Mammogram, left breast, MLO view. 51-year-old patient.
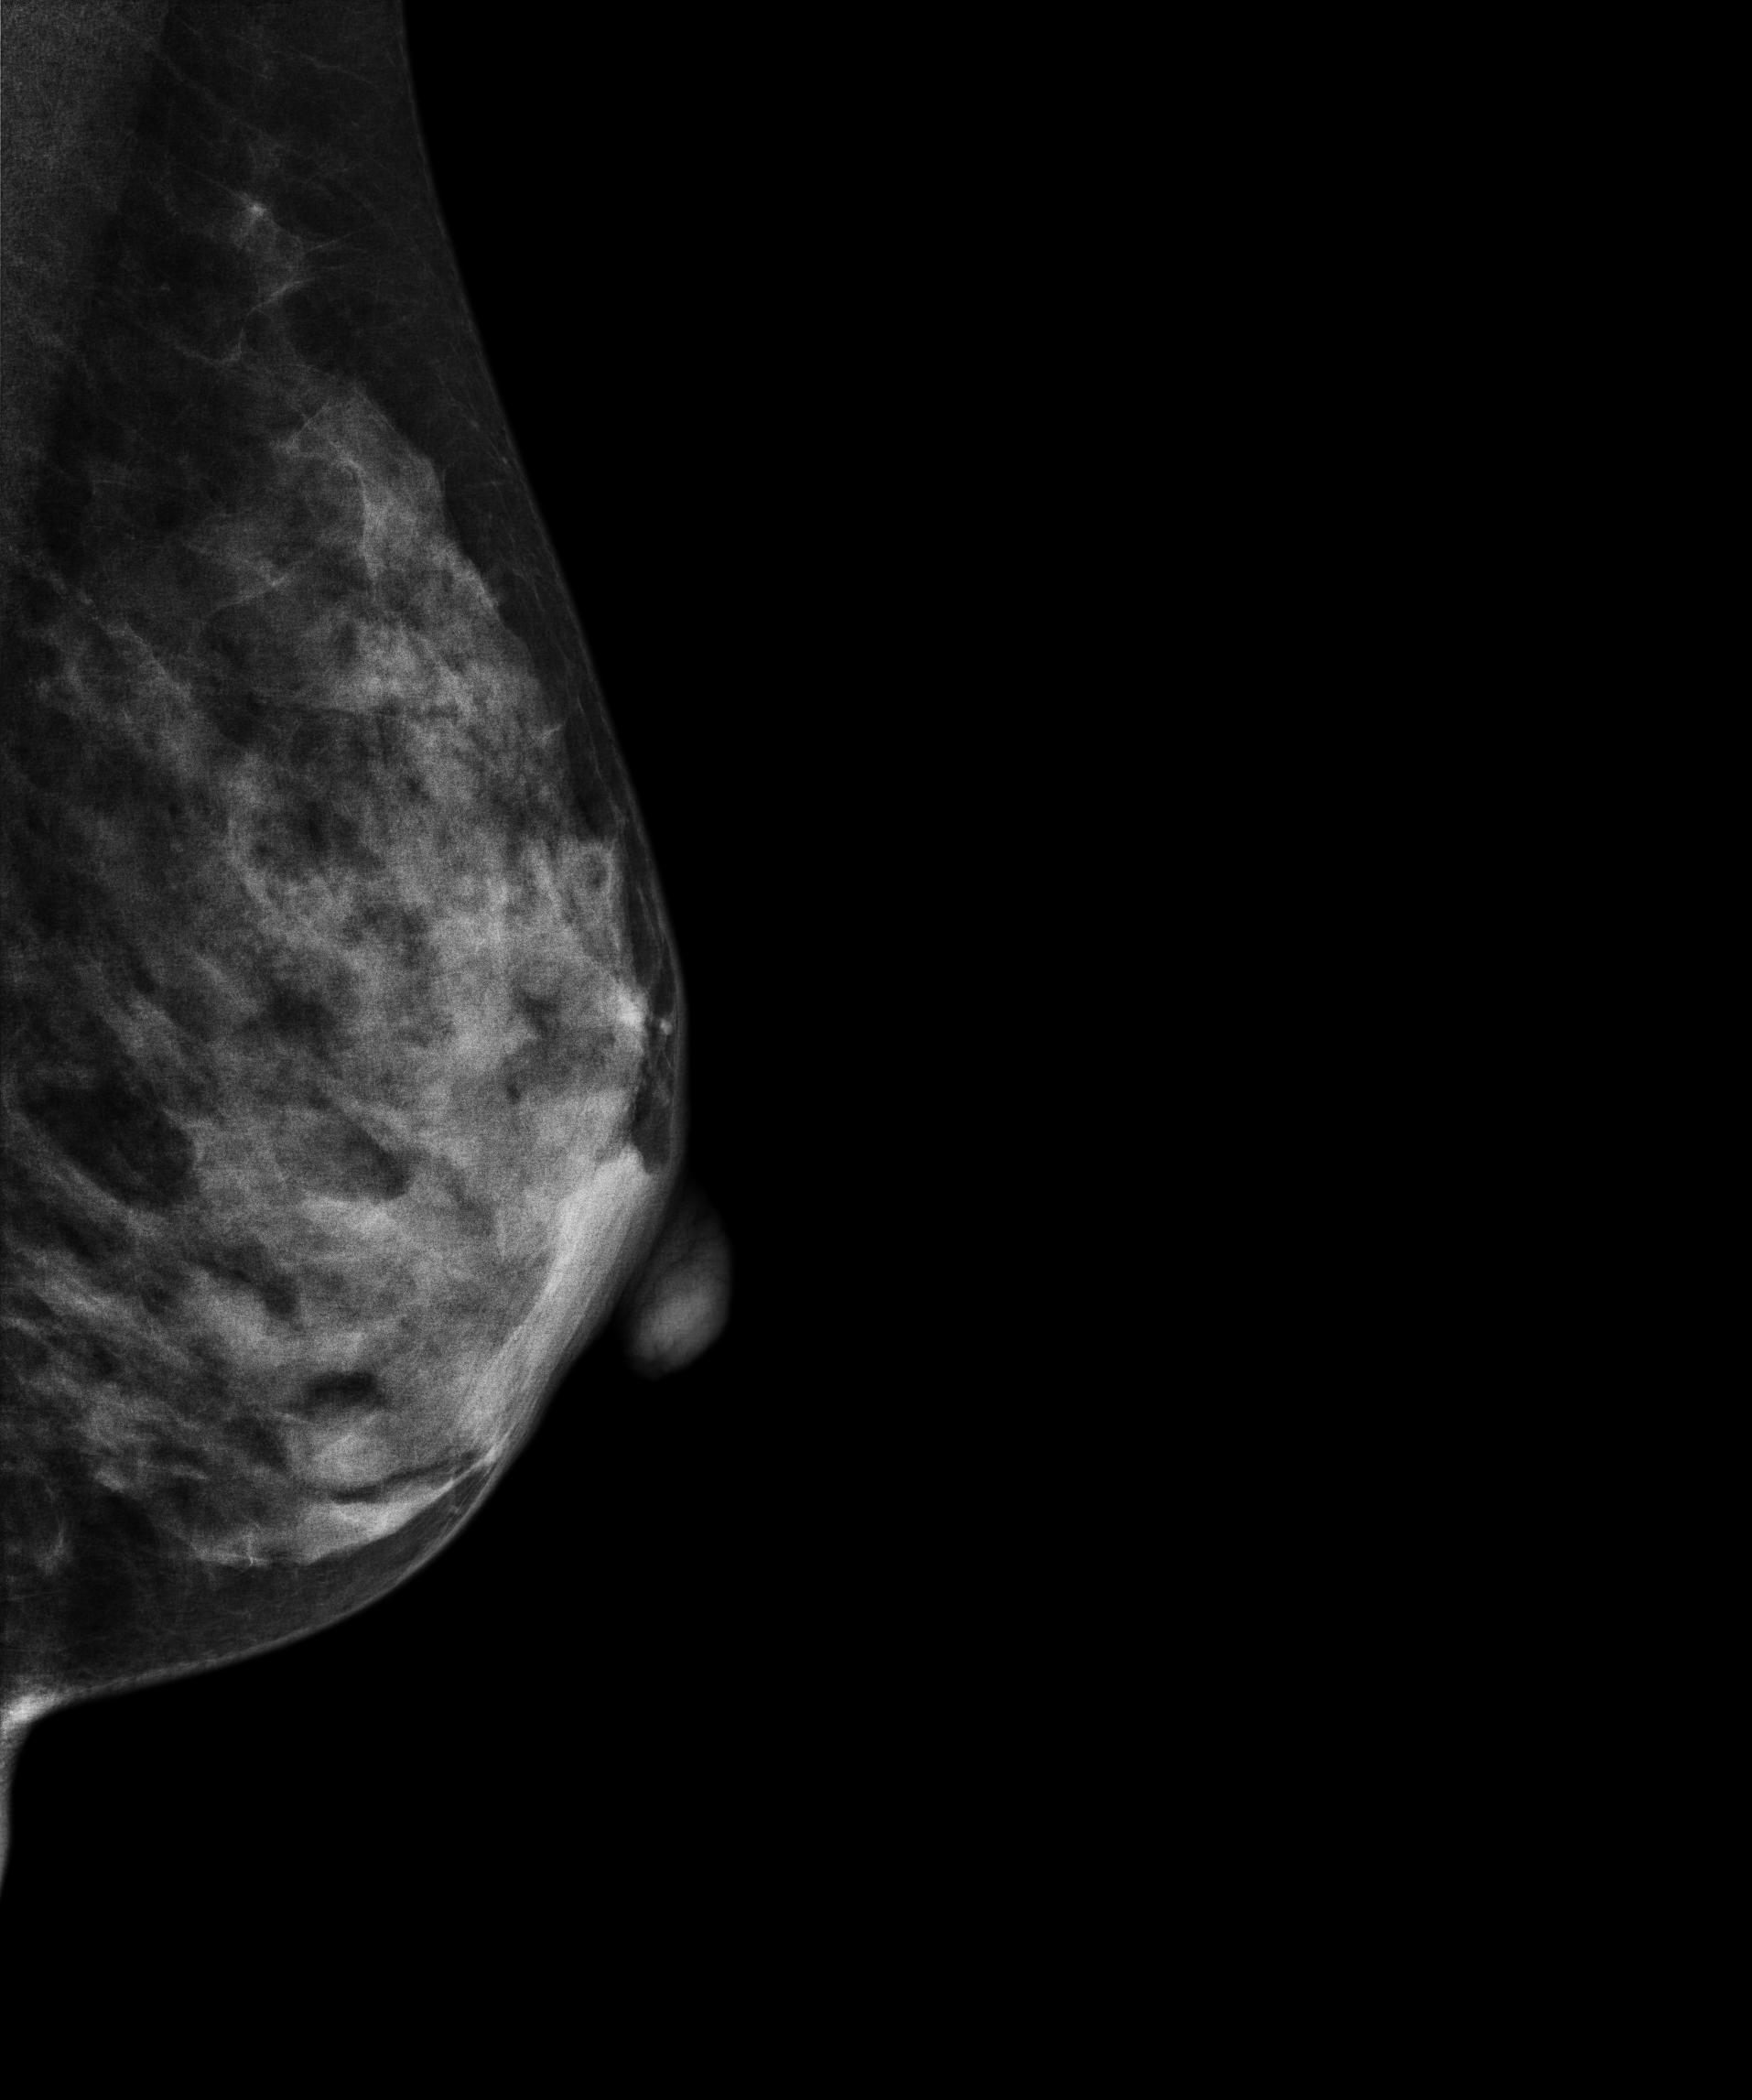
Contralateral breast — no documented abnormality on this side.